Mammogram — right medio-lateral oblique. Patient age 38.
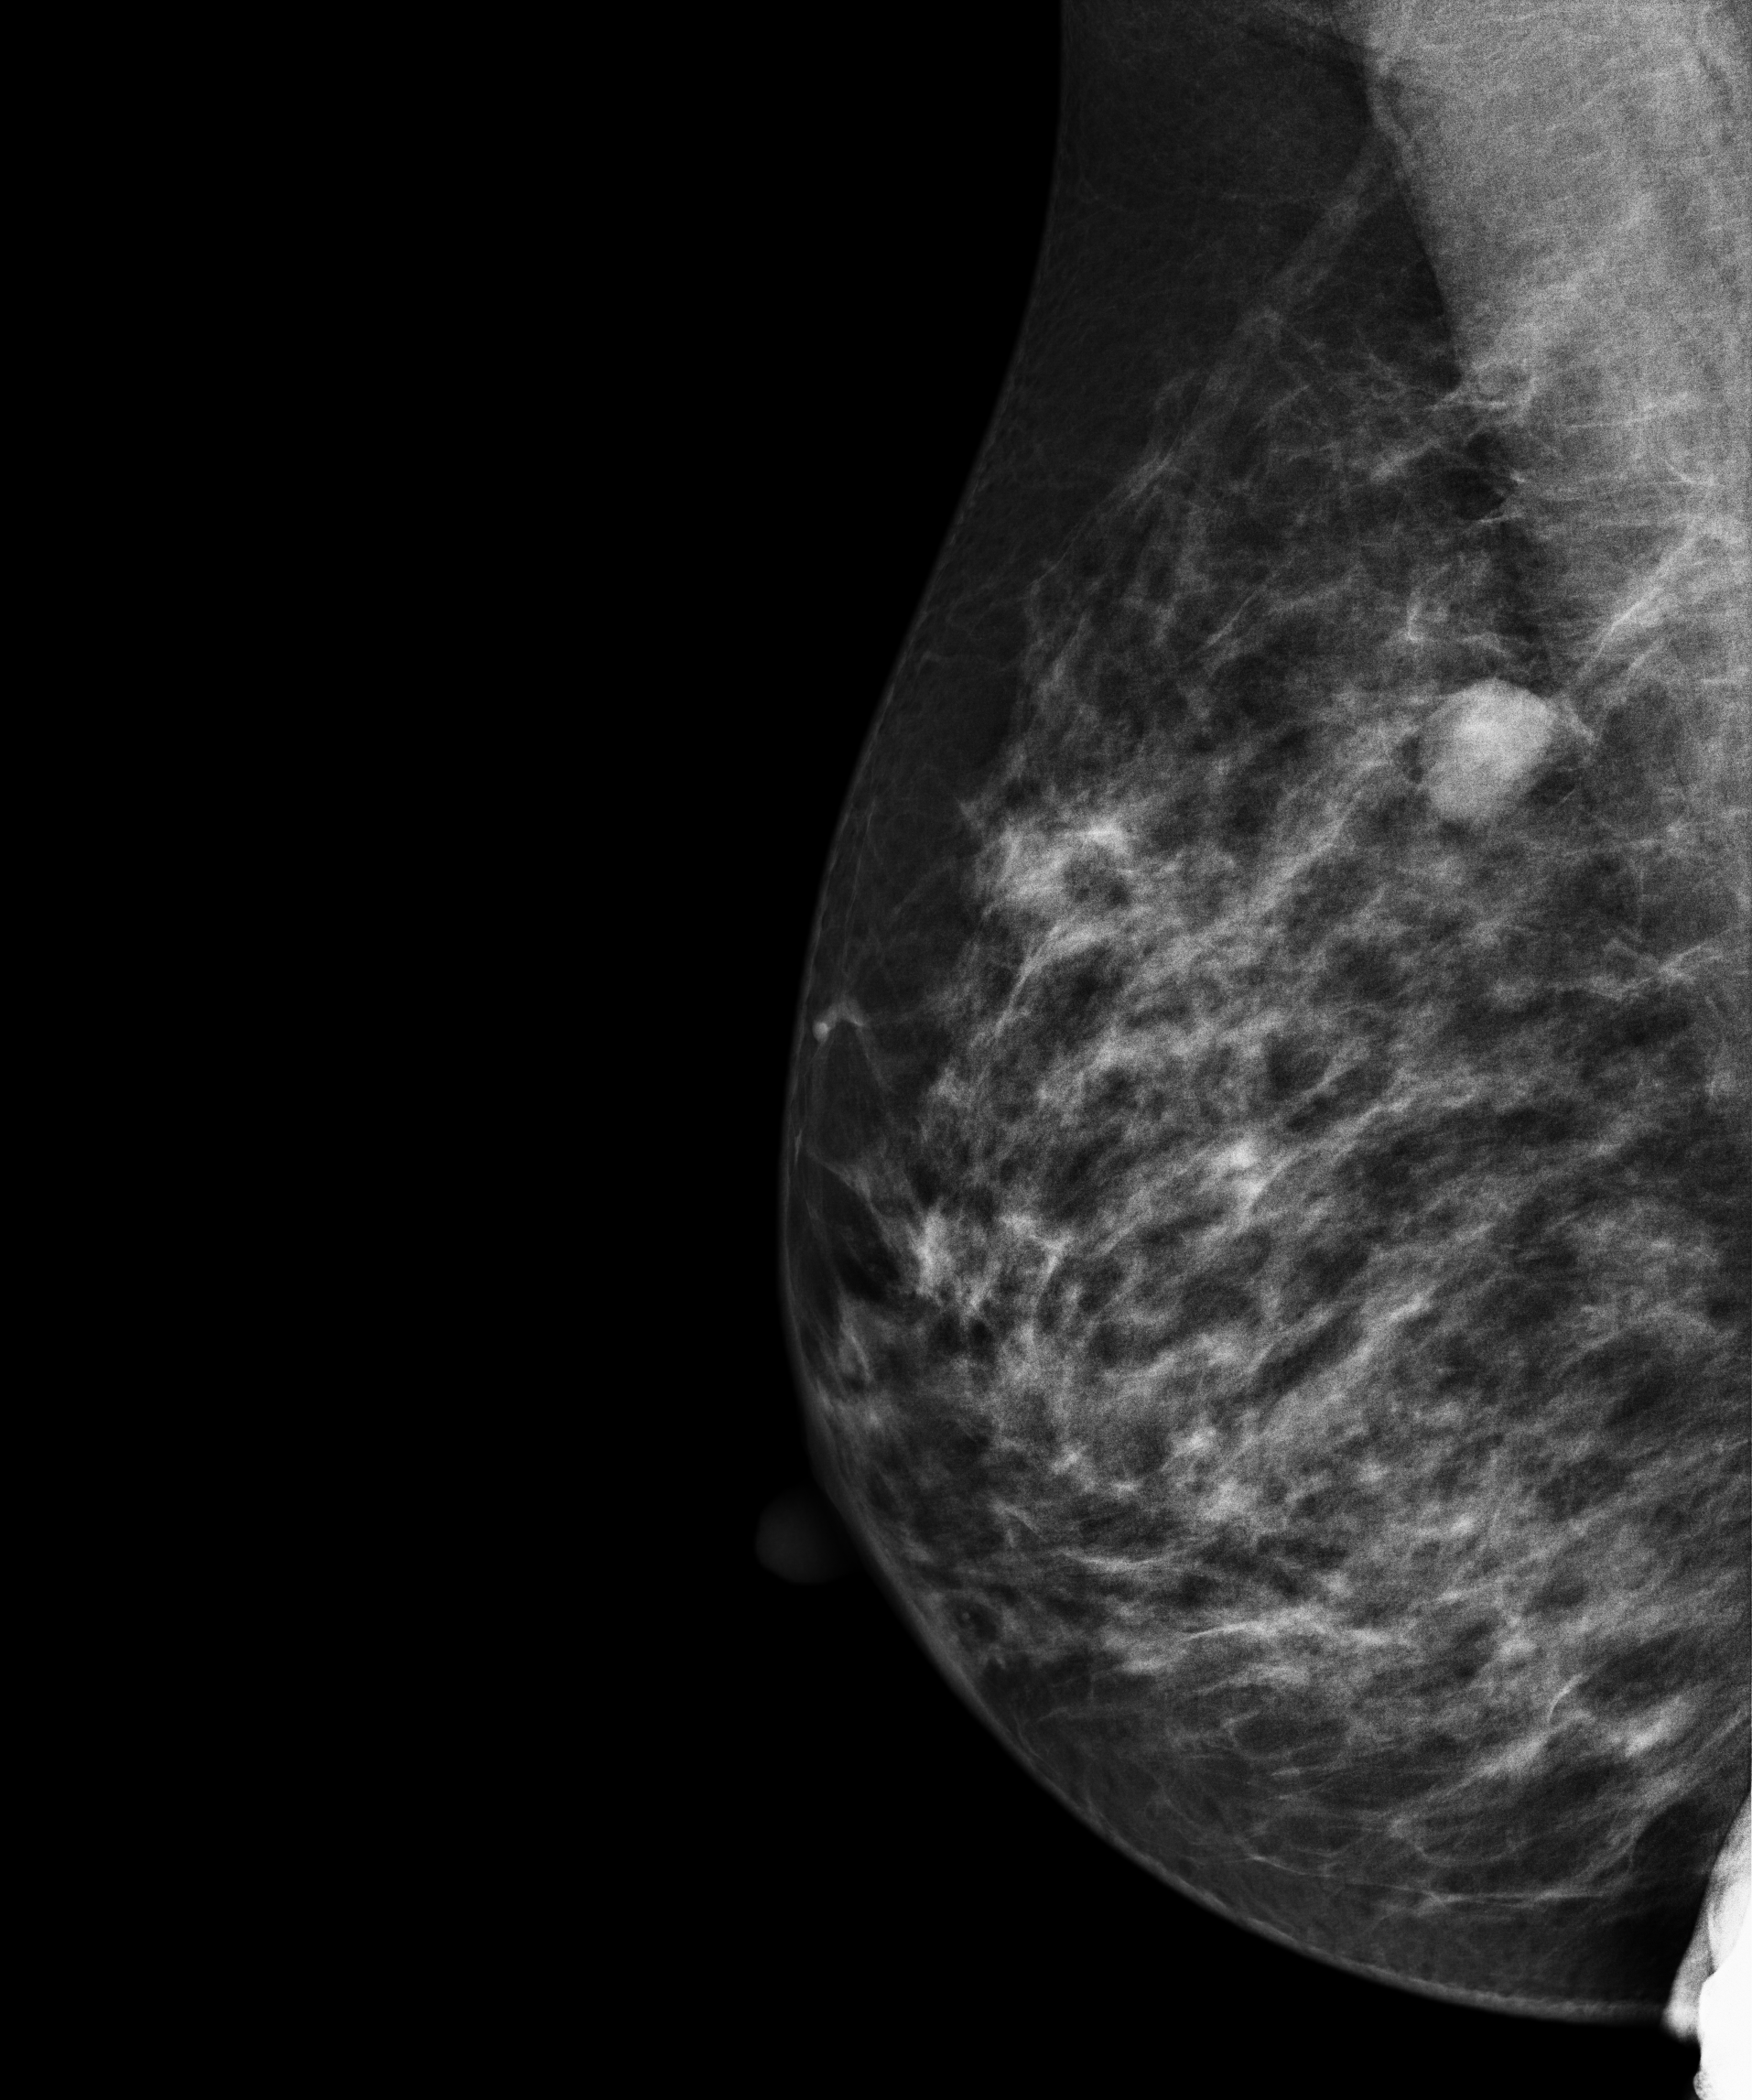
This breast has a mass, pathology-confirmed benign.